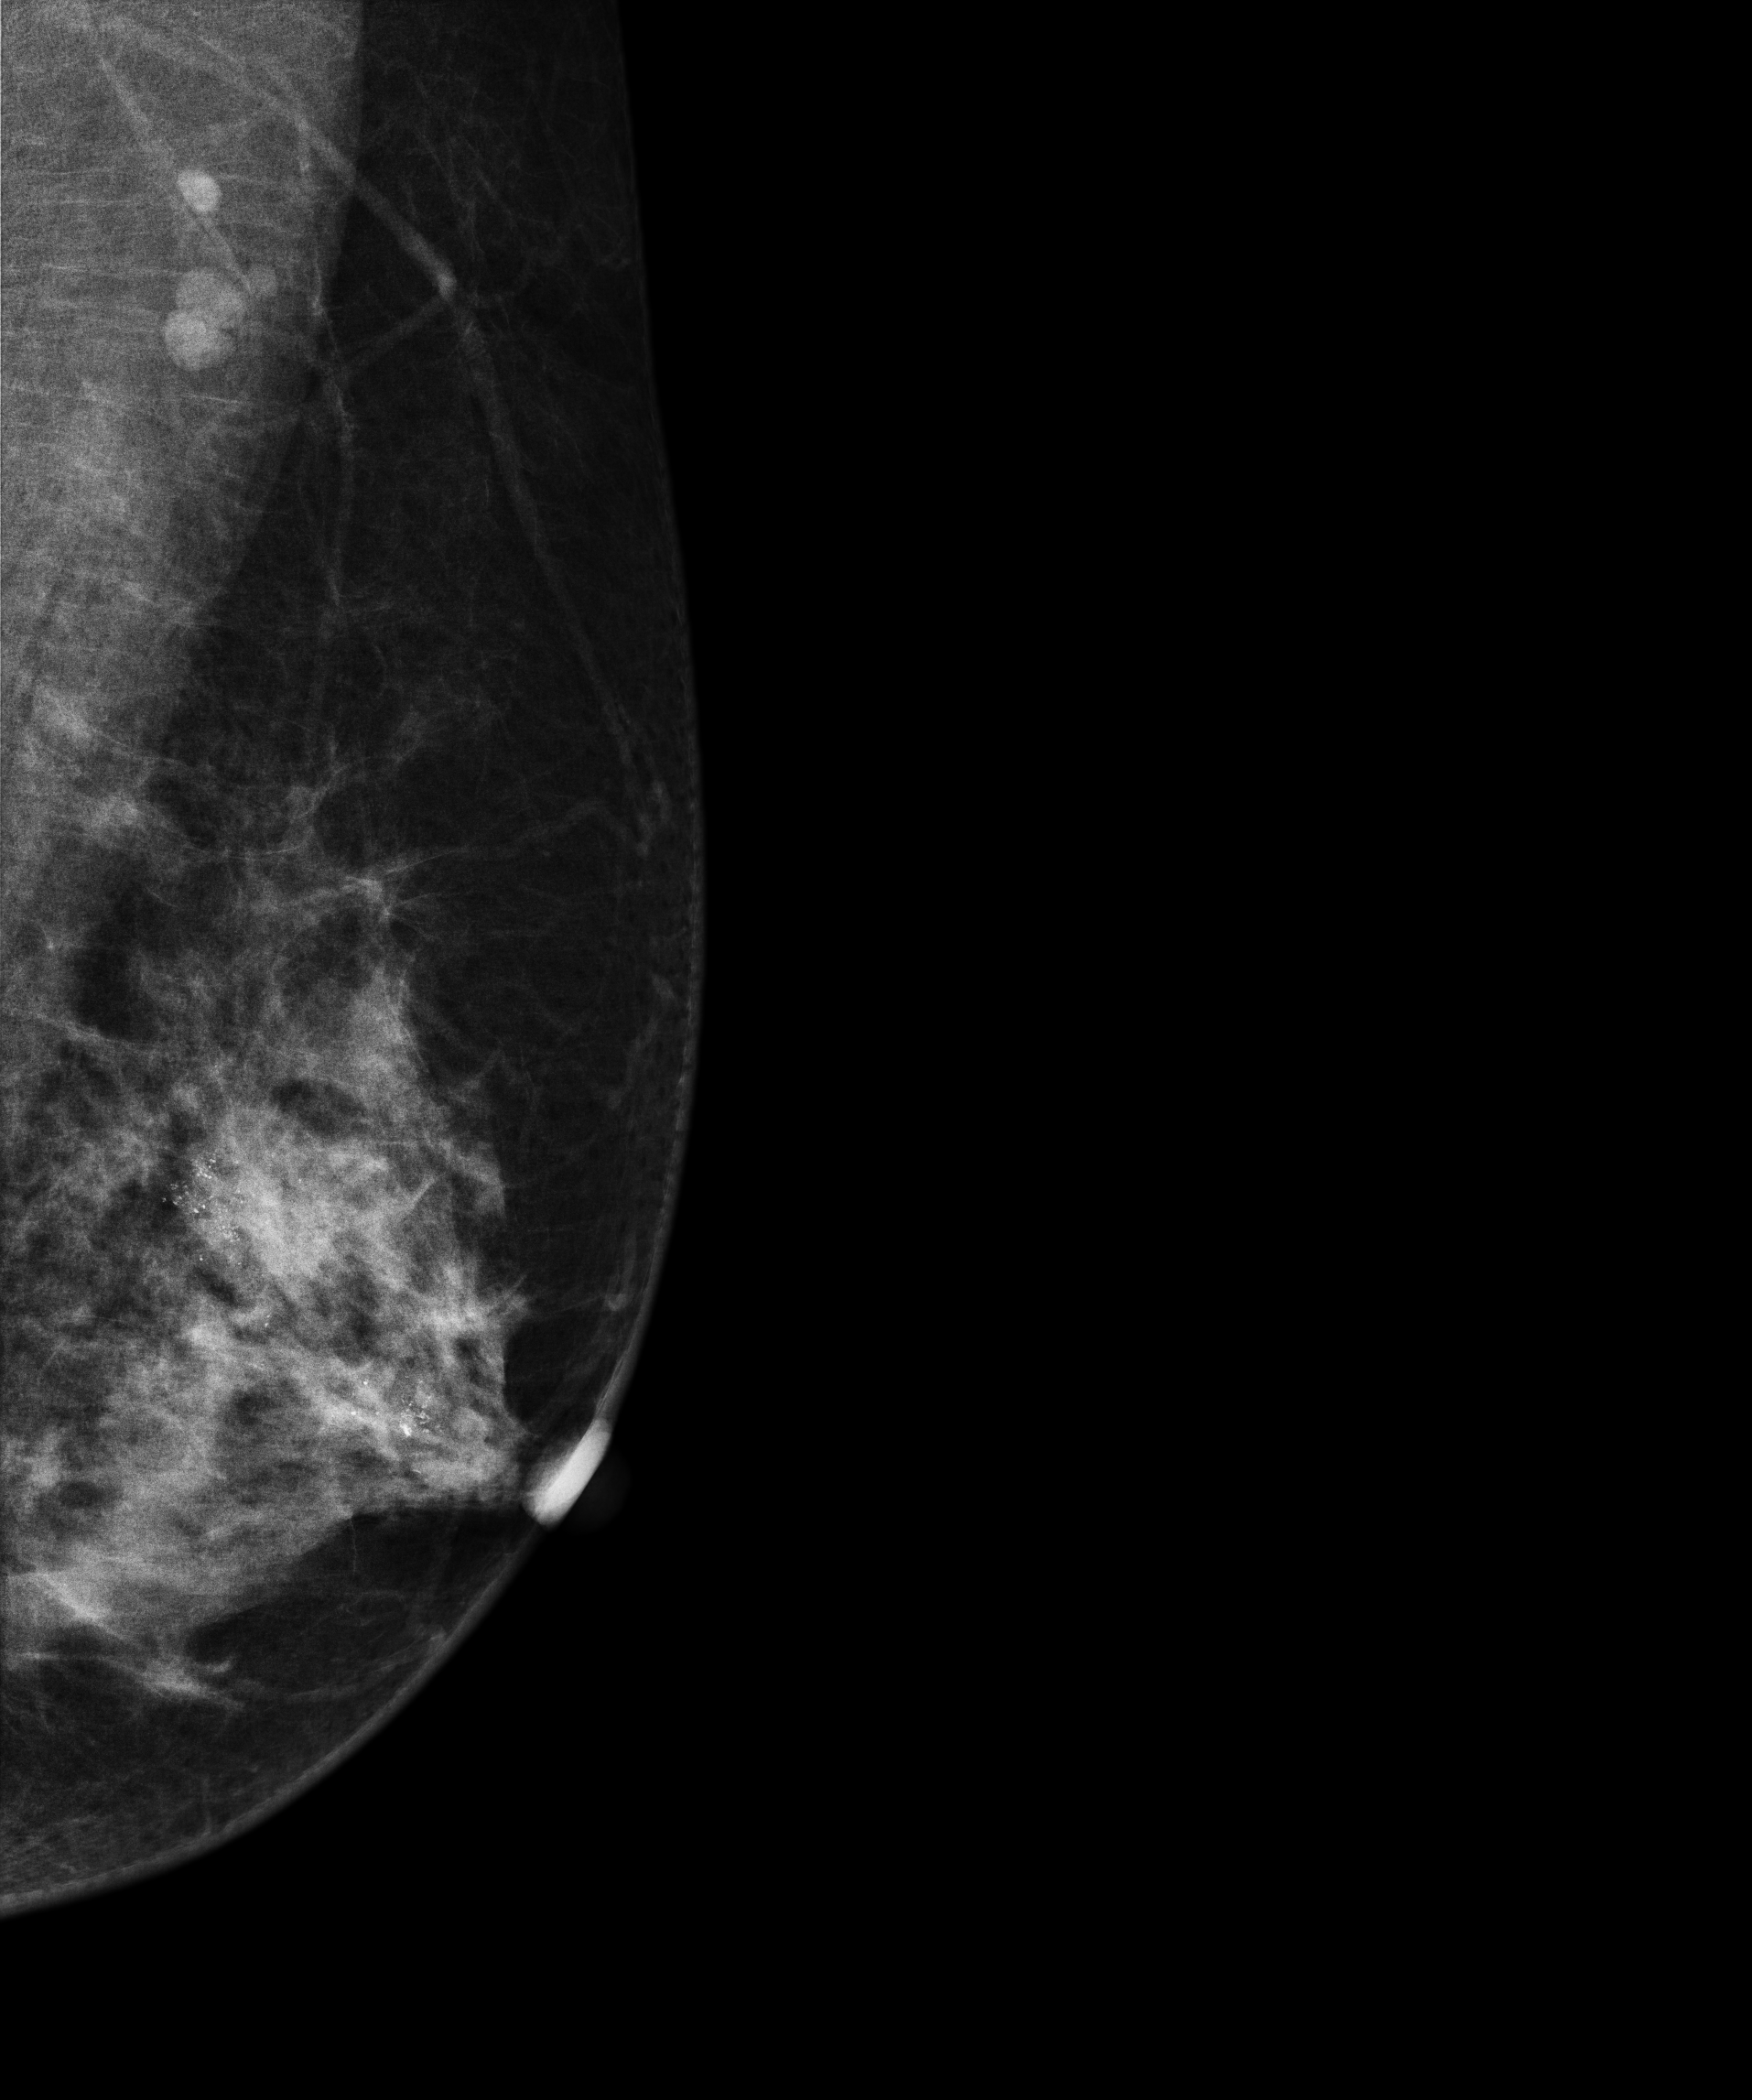
Digital mammography. Left breast, MLO projection. Patient age 51.
This breast has a mass and calcifications, biopsy-confirmed malignant.